Medio-lateral oblique mammogram of the right breast. 66-year-old patient.
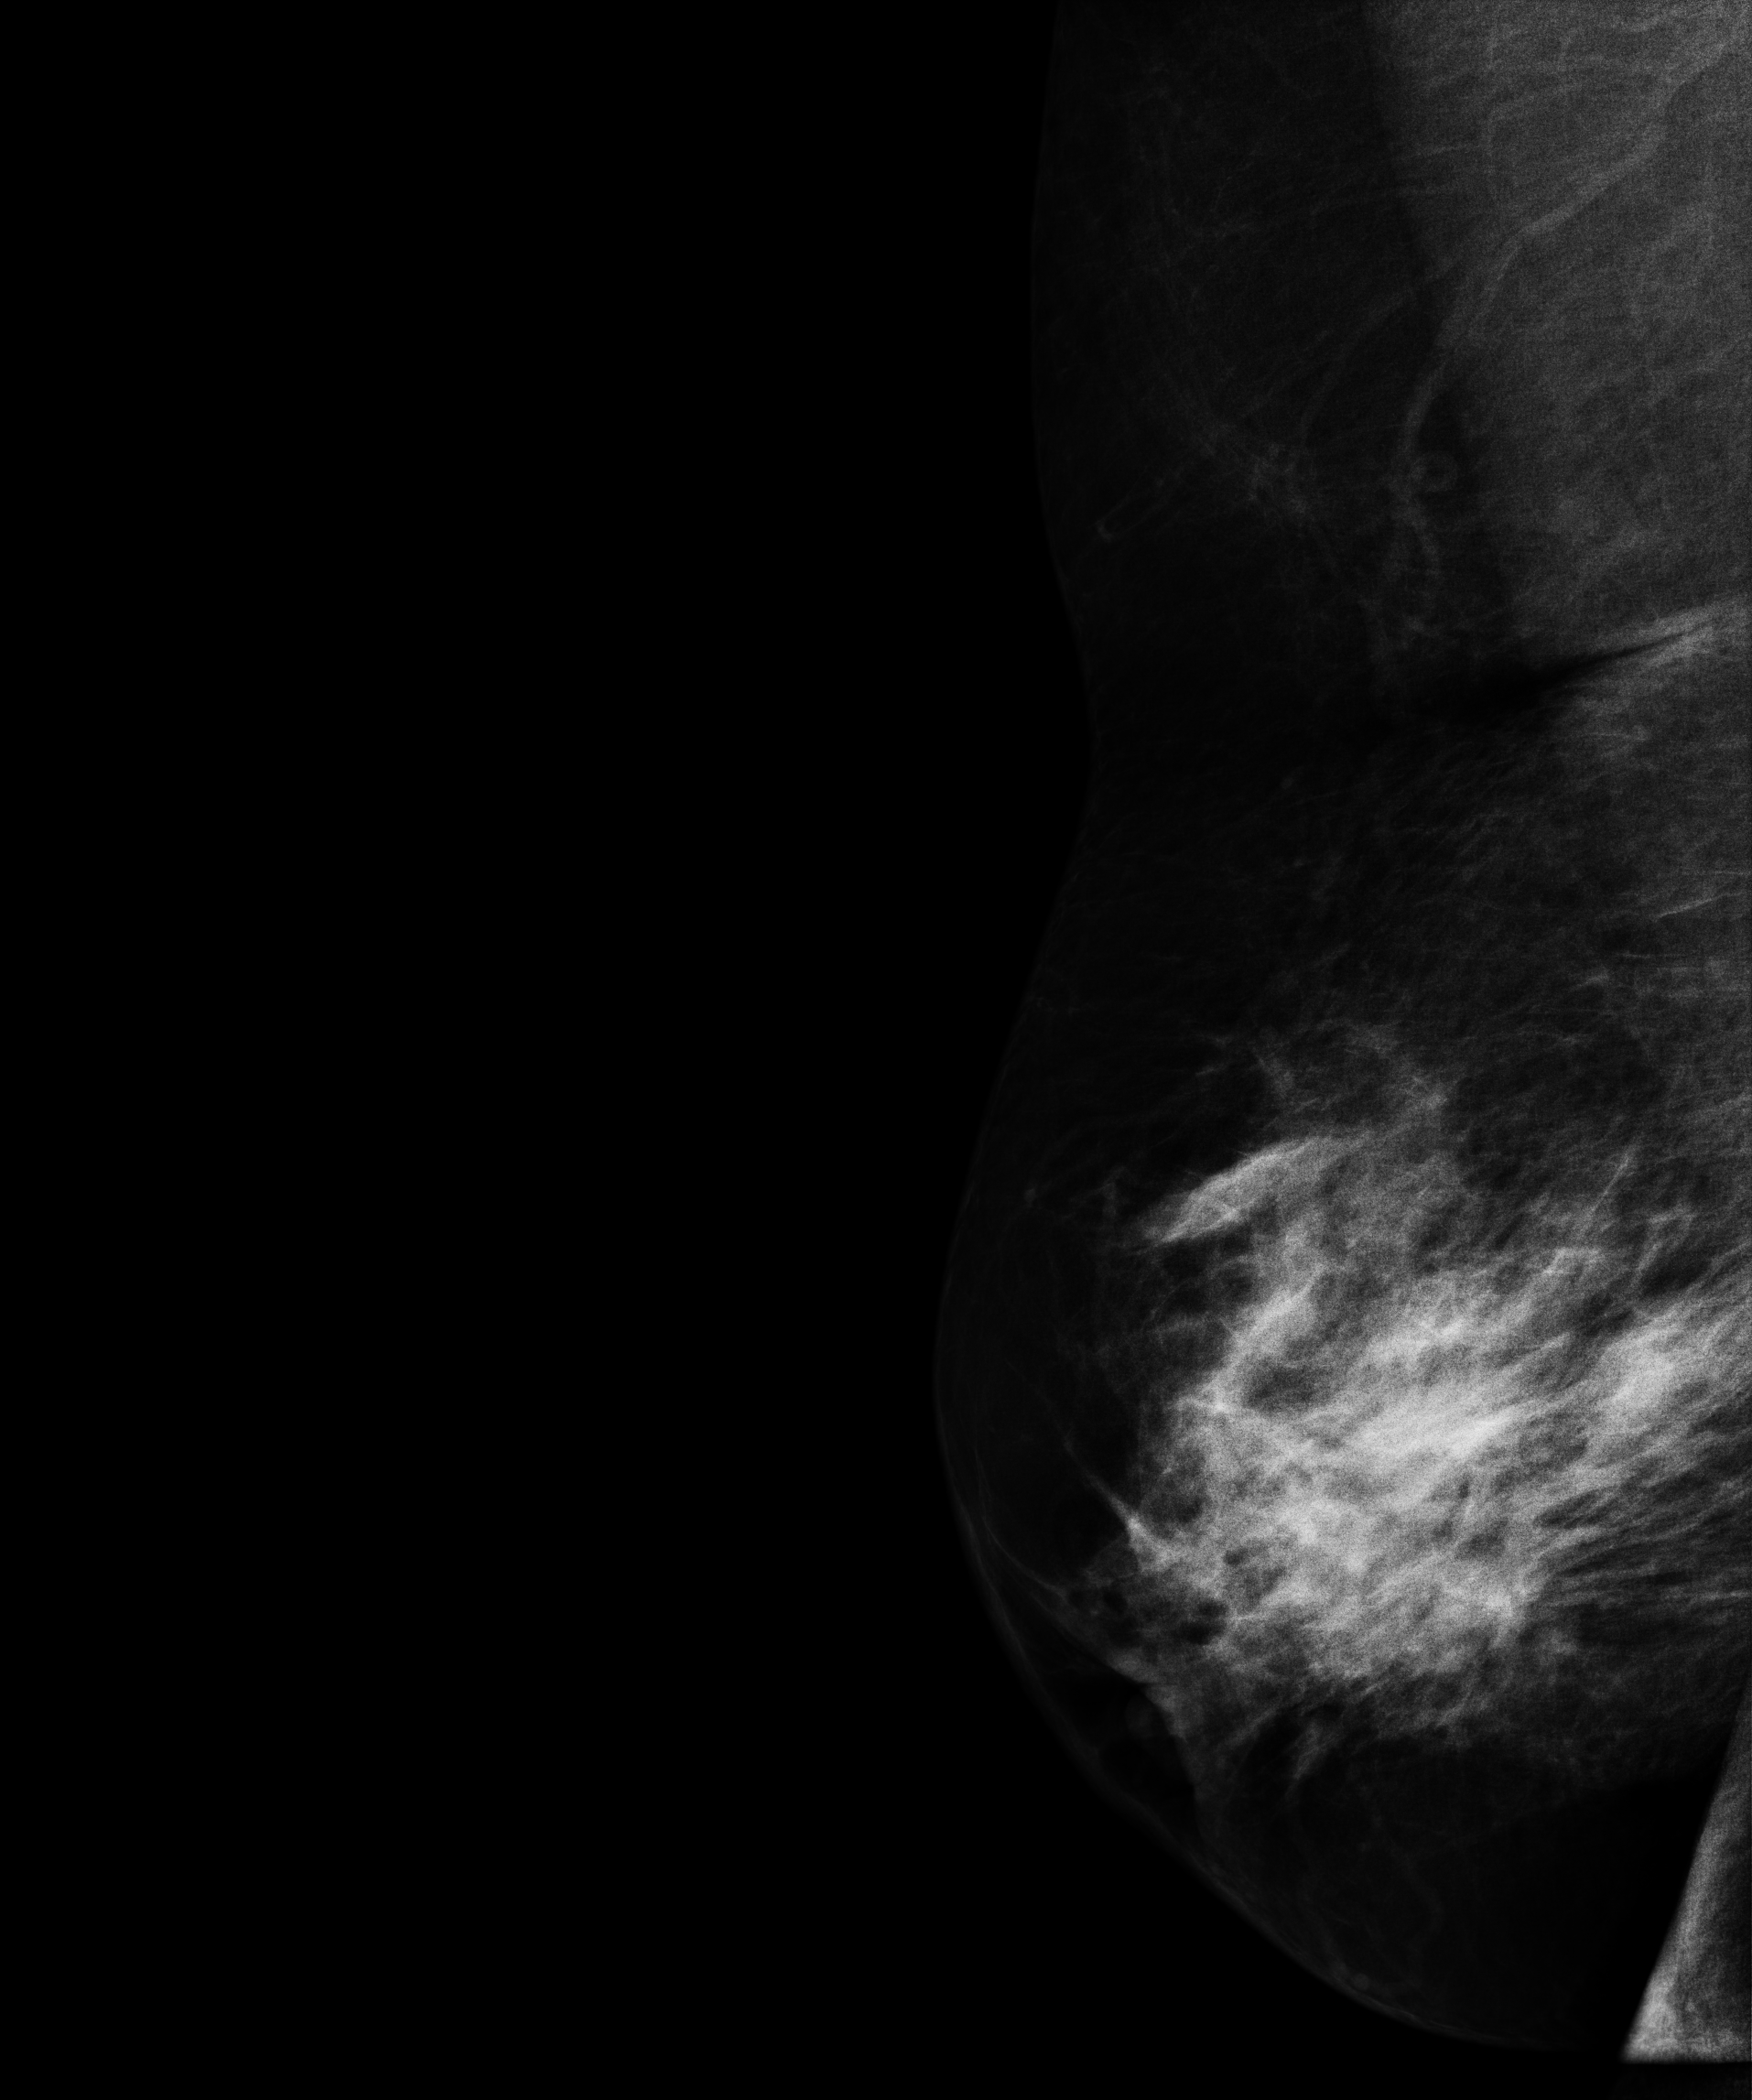
This breast has a mass, biopsy-proven malignant. Molecular subtype: luminal B.